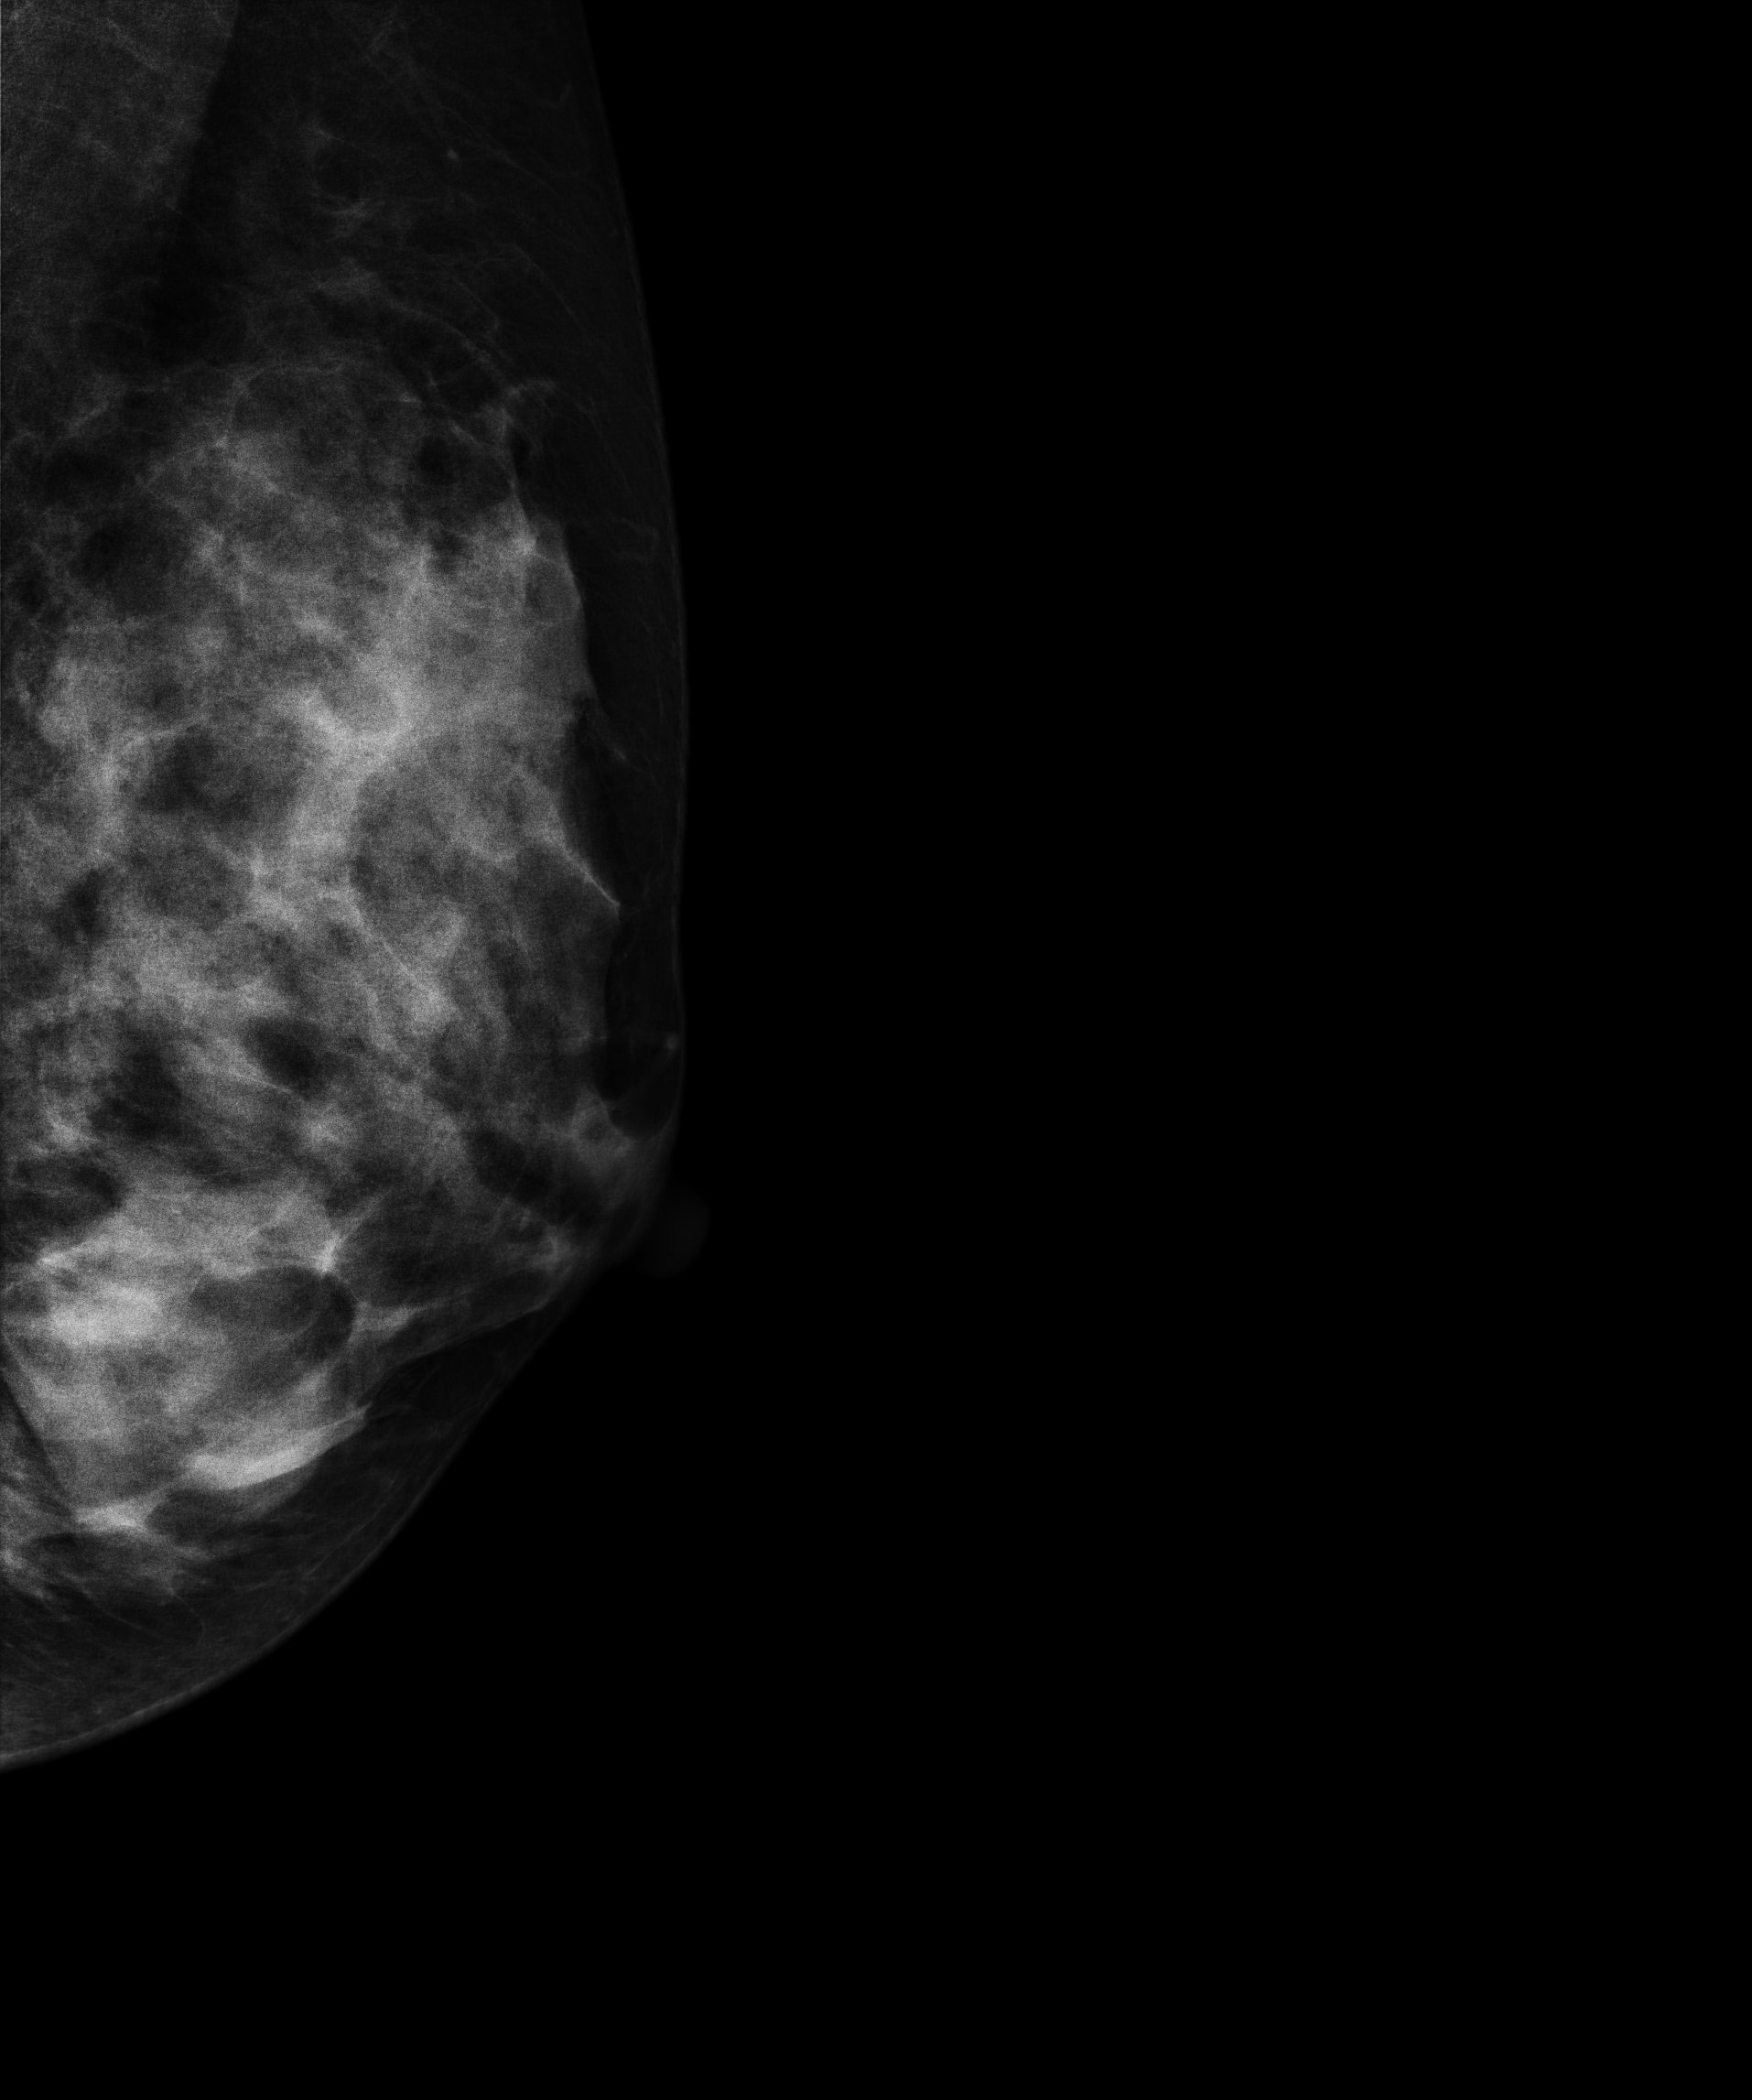
Left-breast mammogram, MLO. 43-year-old patient.
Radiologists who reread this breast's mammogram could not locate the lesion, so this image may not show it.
This breast has a mass, biopsy-proven benign.